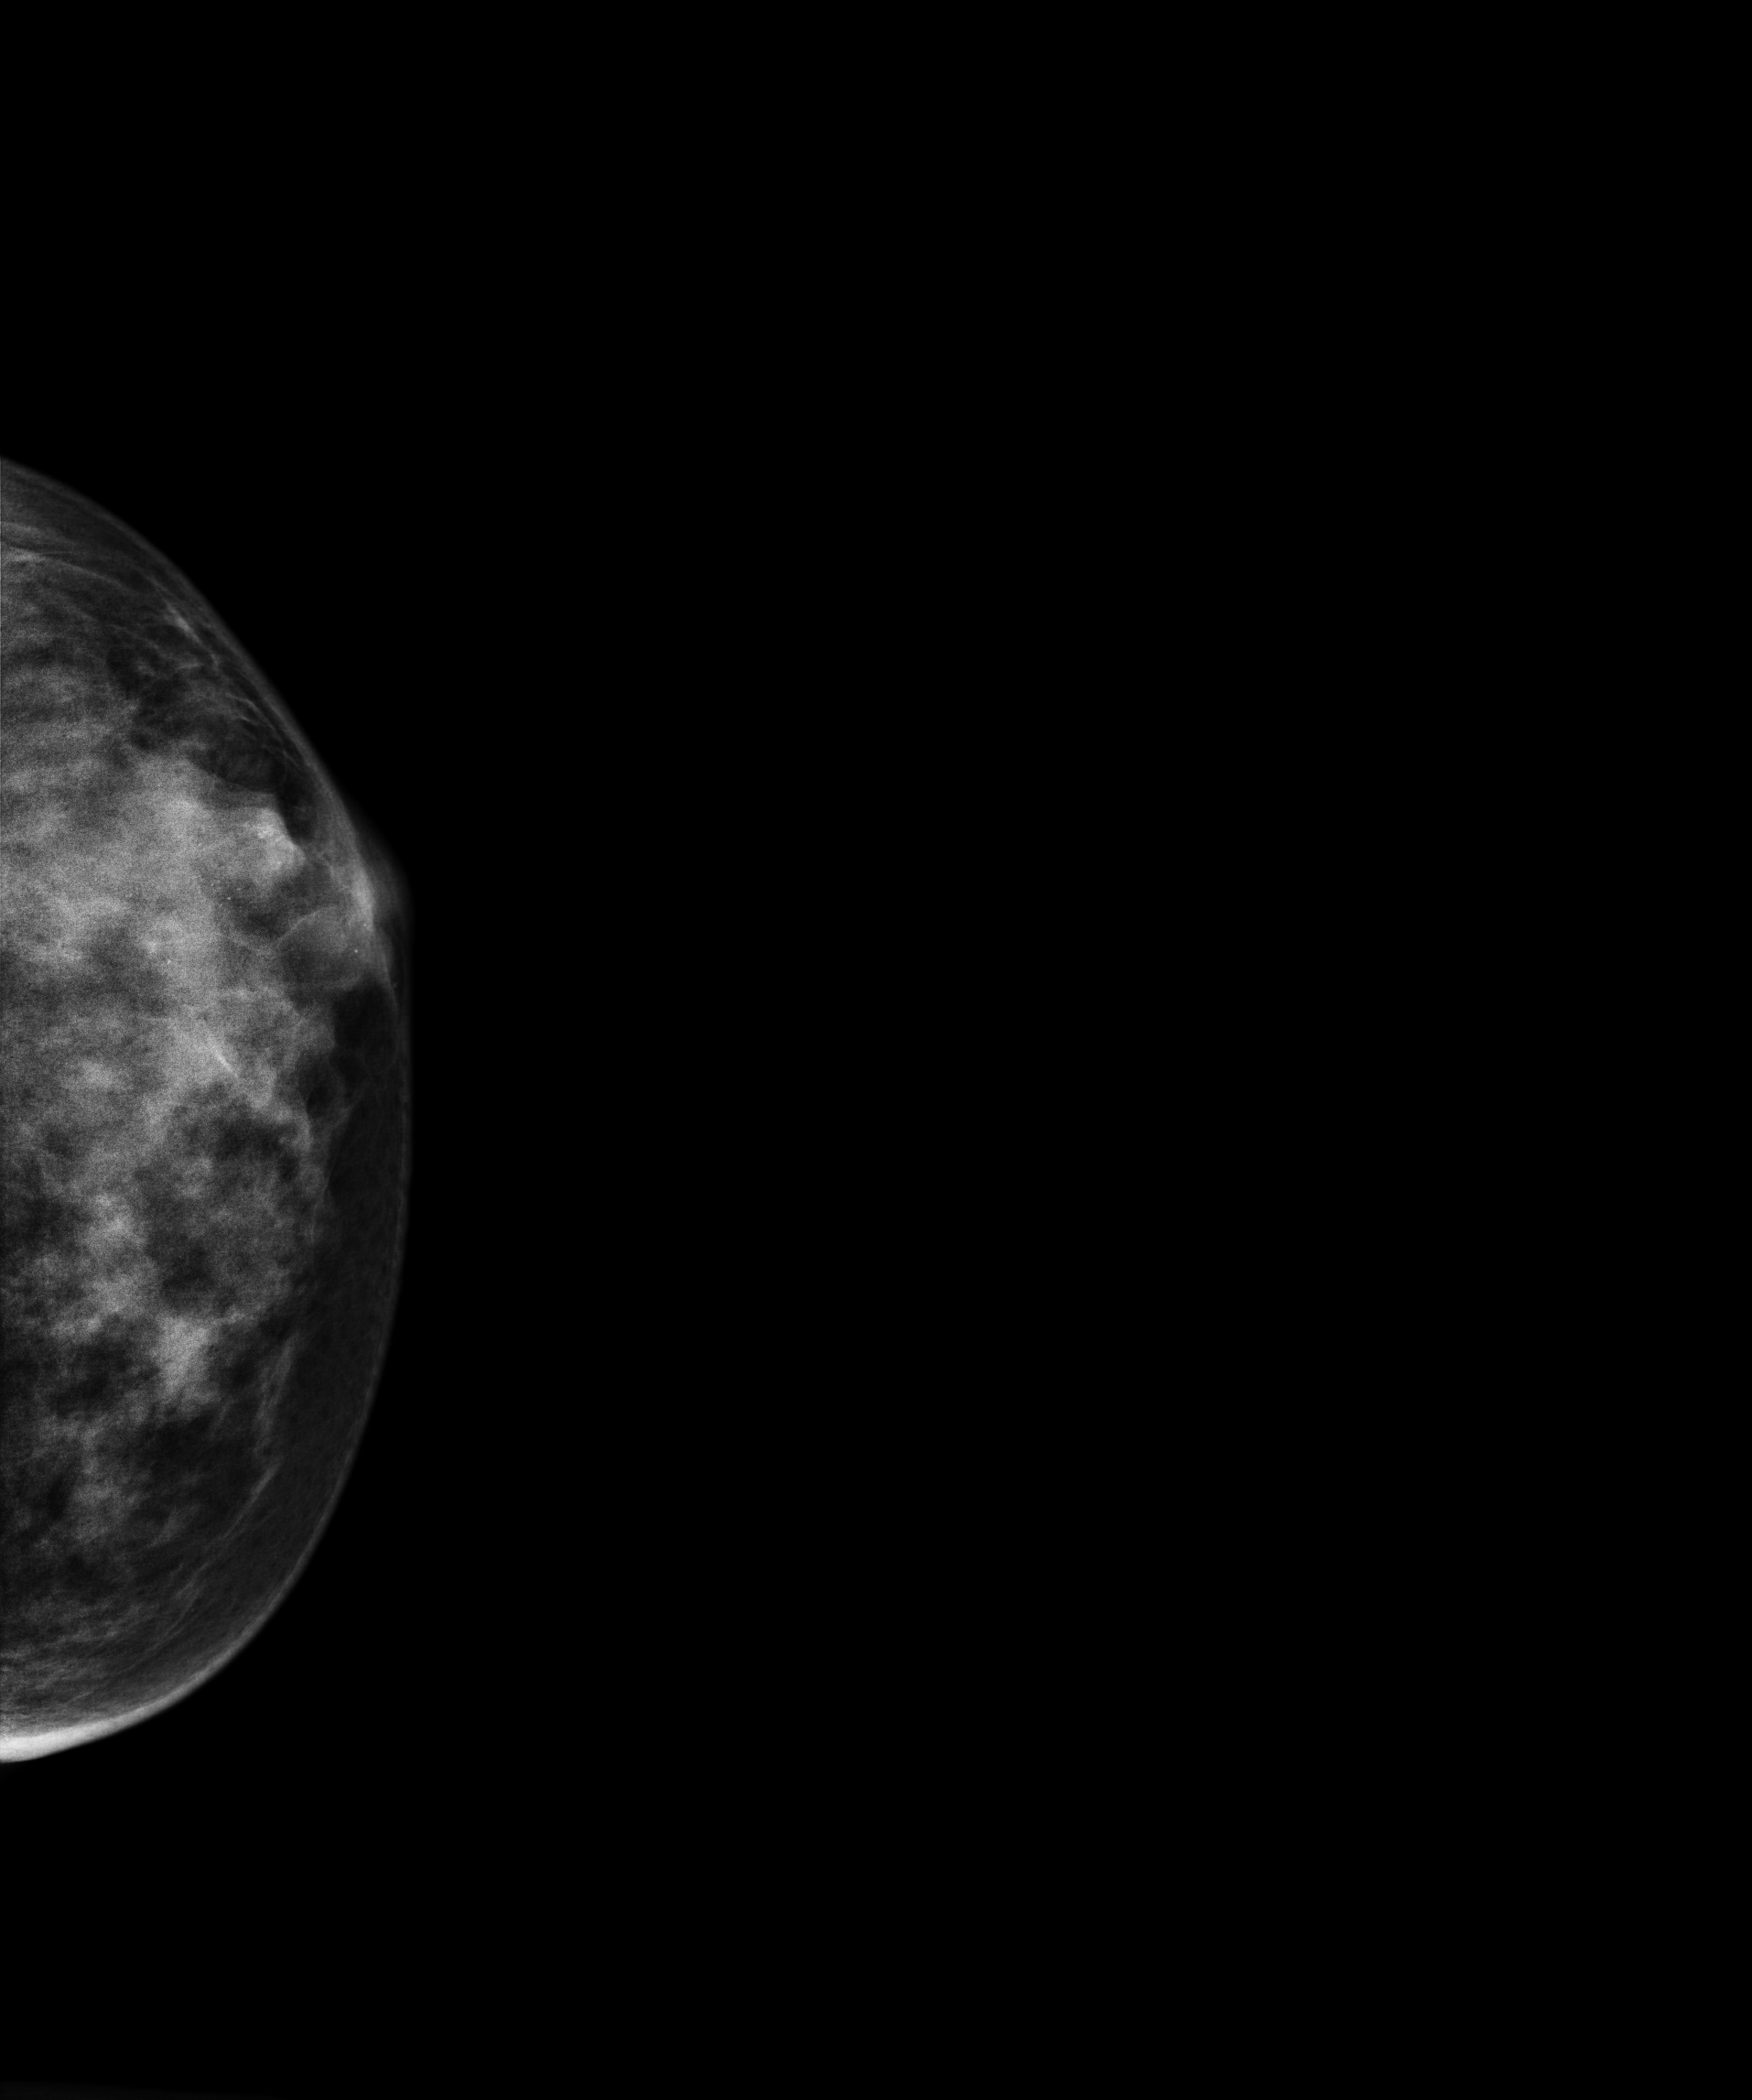
Left-breast mammogram, CC. 21-year-old patient.
This breast has a mass and calcifications, histologically confirmed malignant. Molecular subtype: luminal B.